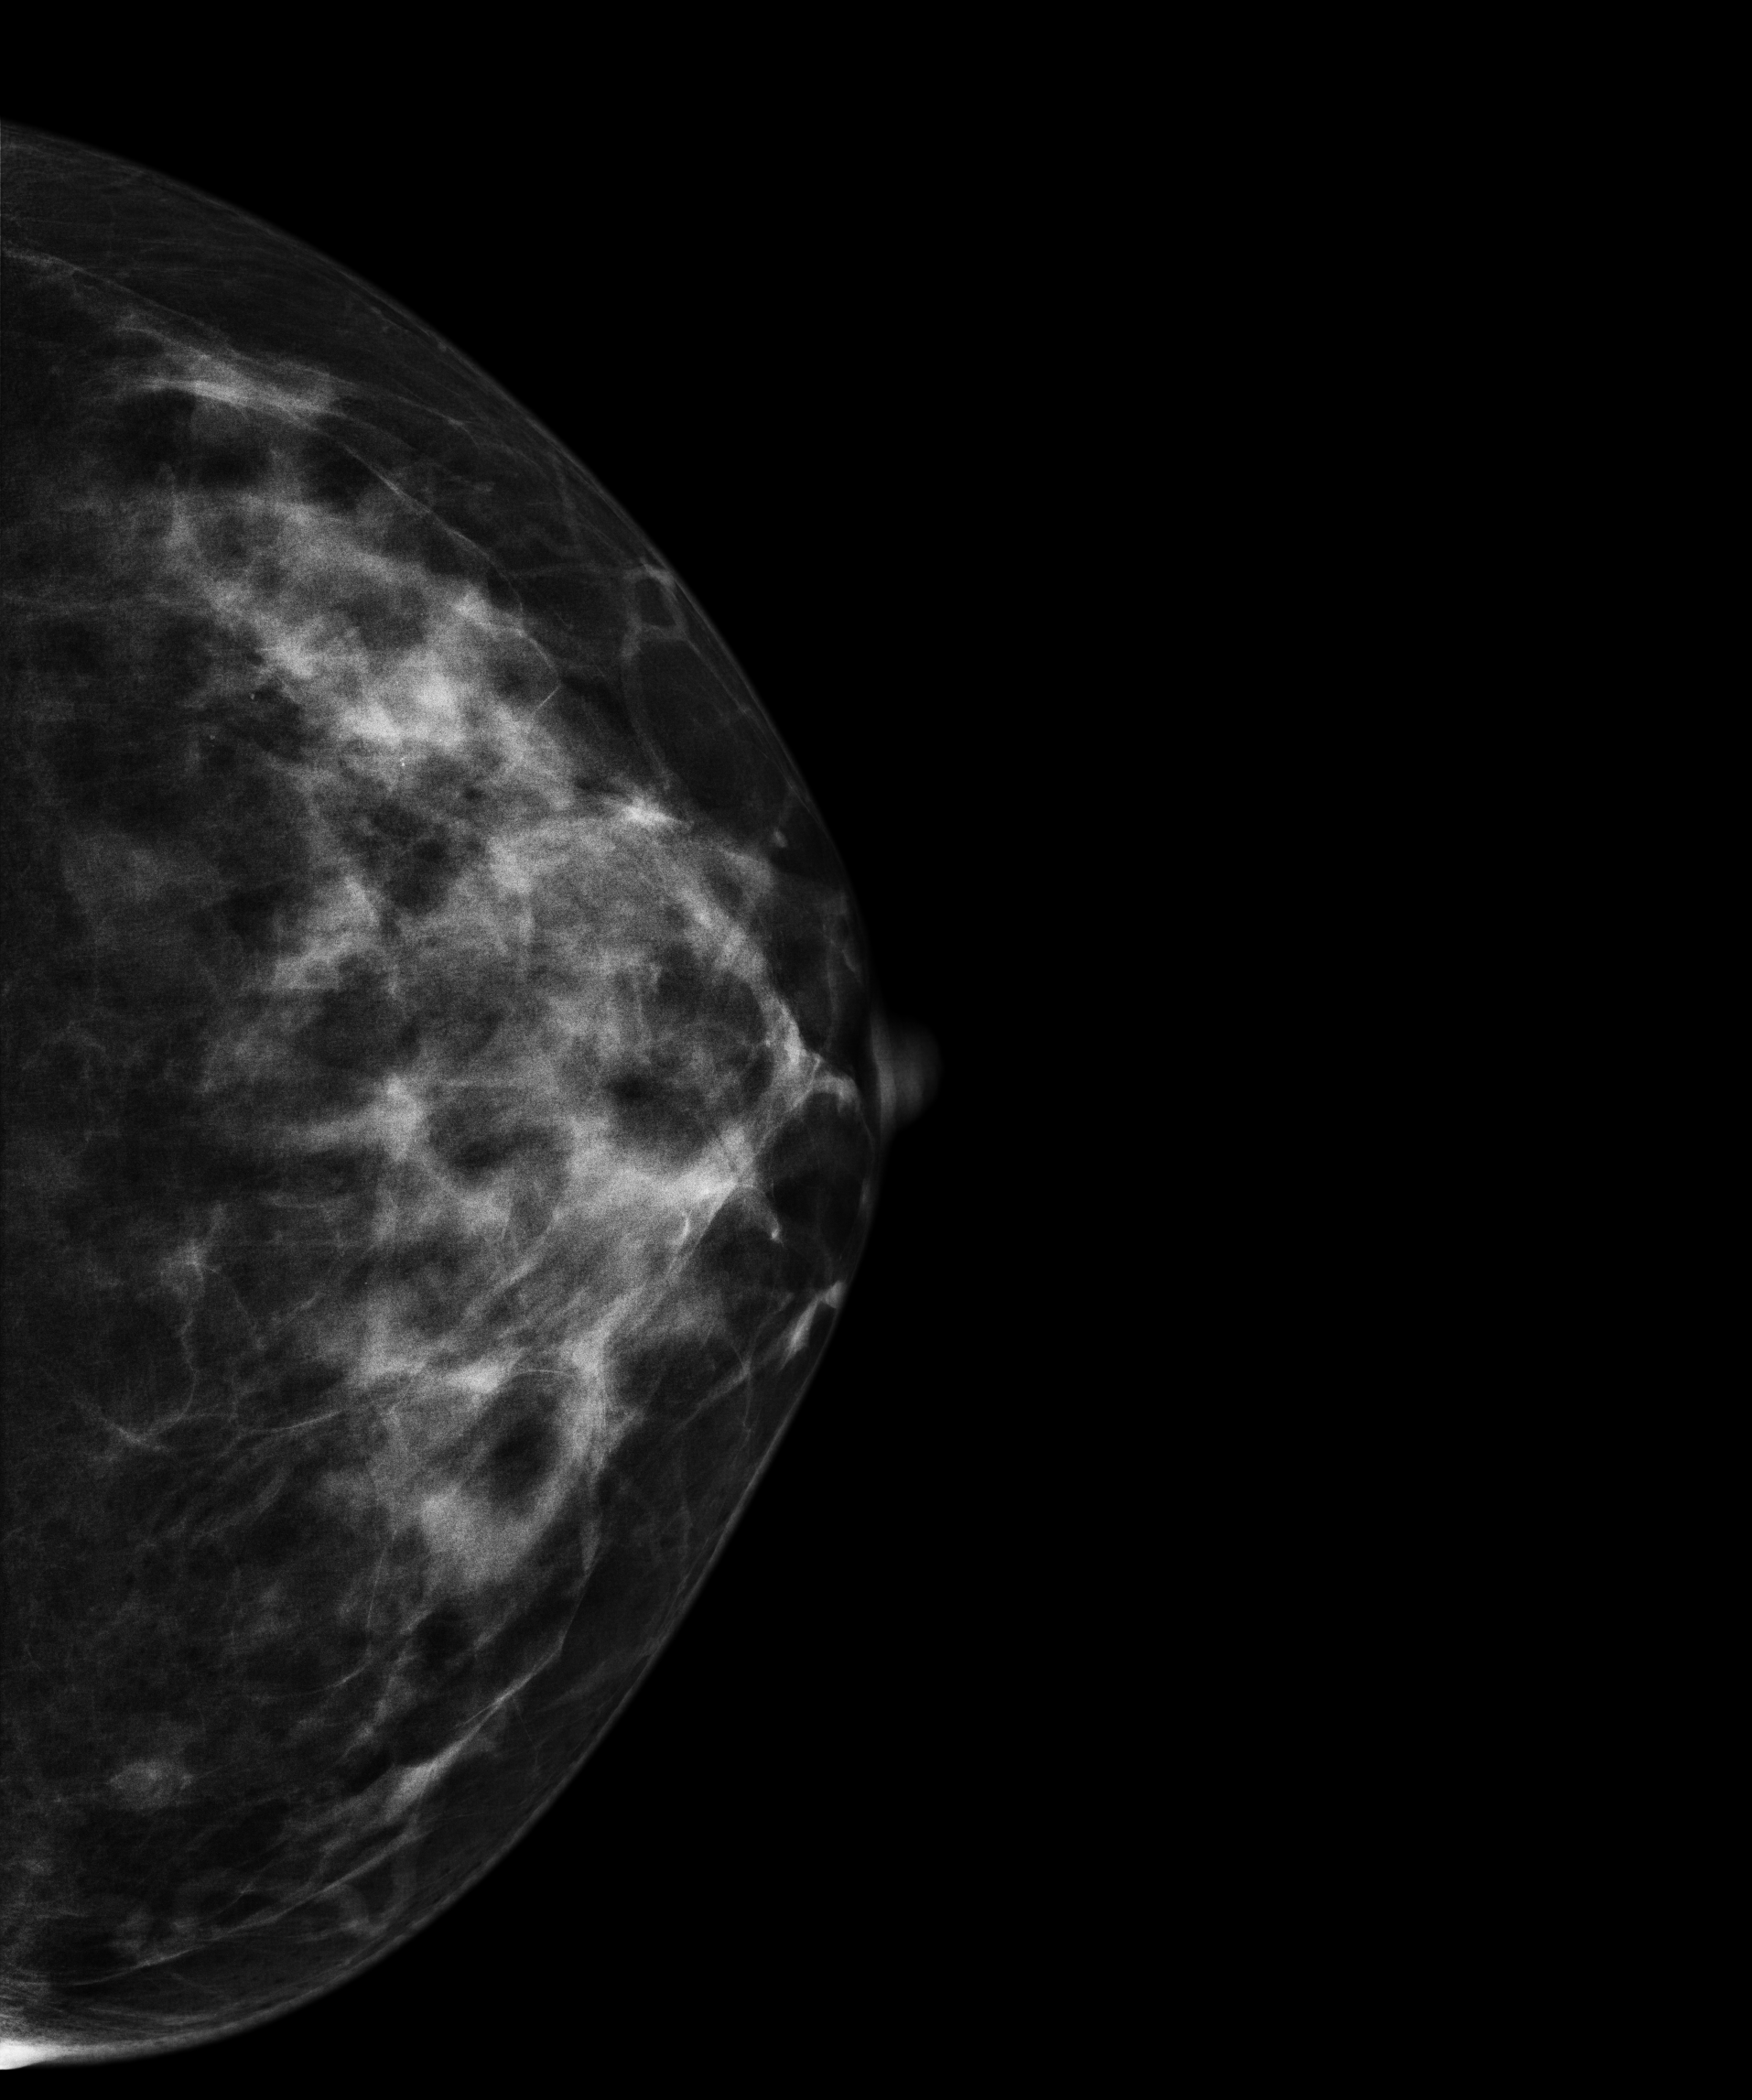
Digital mammography. Left breast, cranio-caudal projection. Patient age 44.
Contralateral breast — no documented abnormality on this side.